Mammogram, right breast, cranio-caudal view. 40 y/o patient.
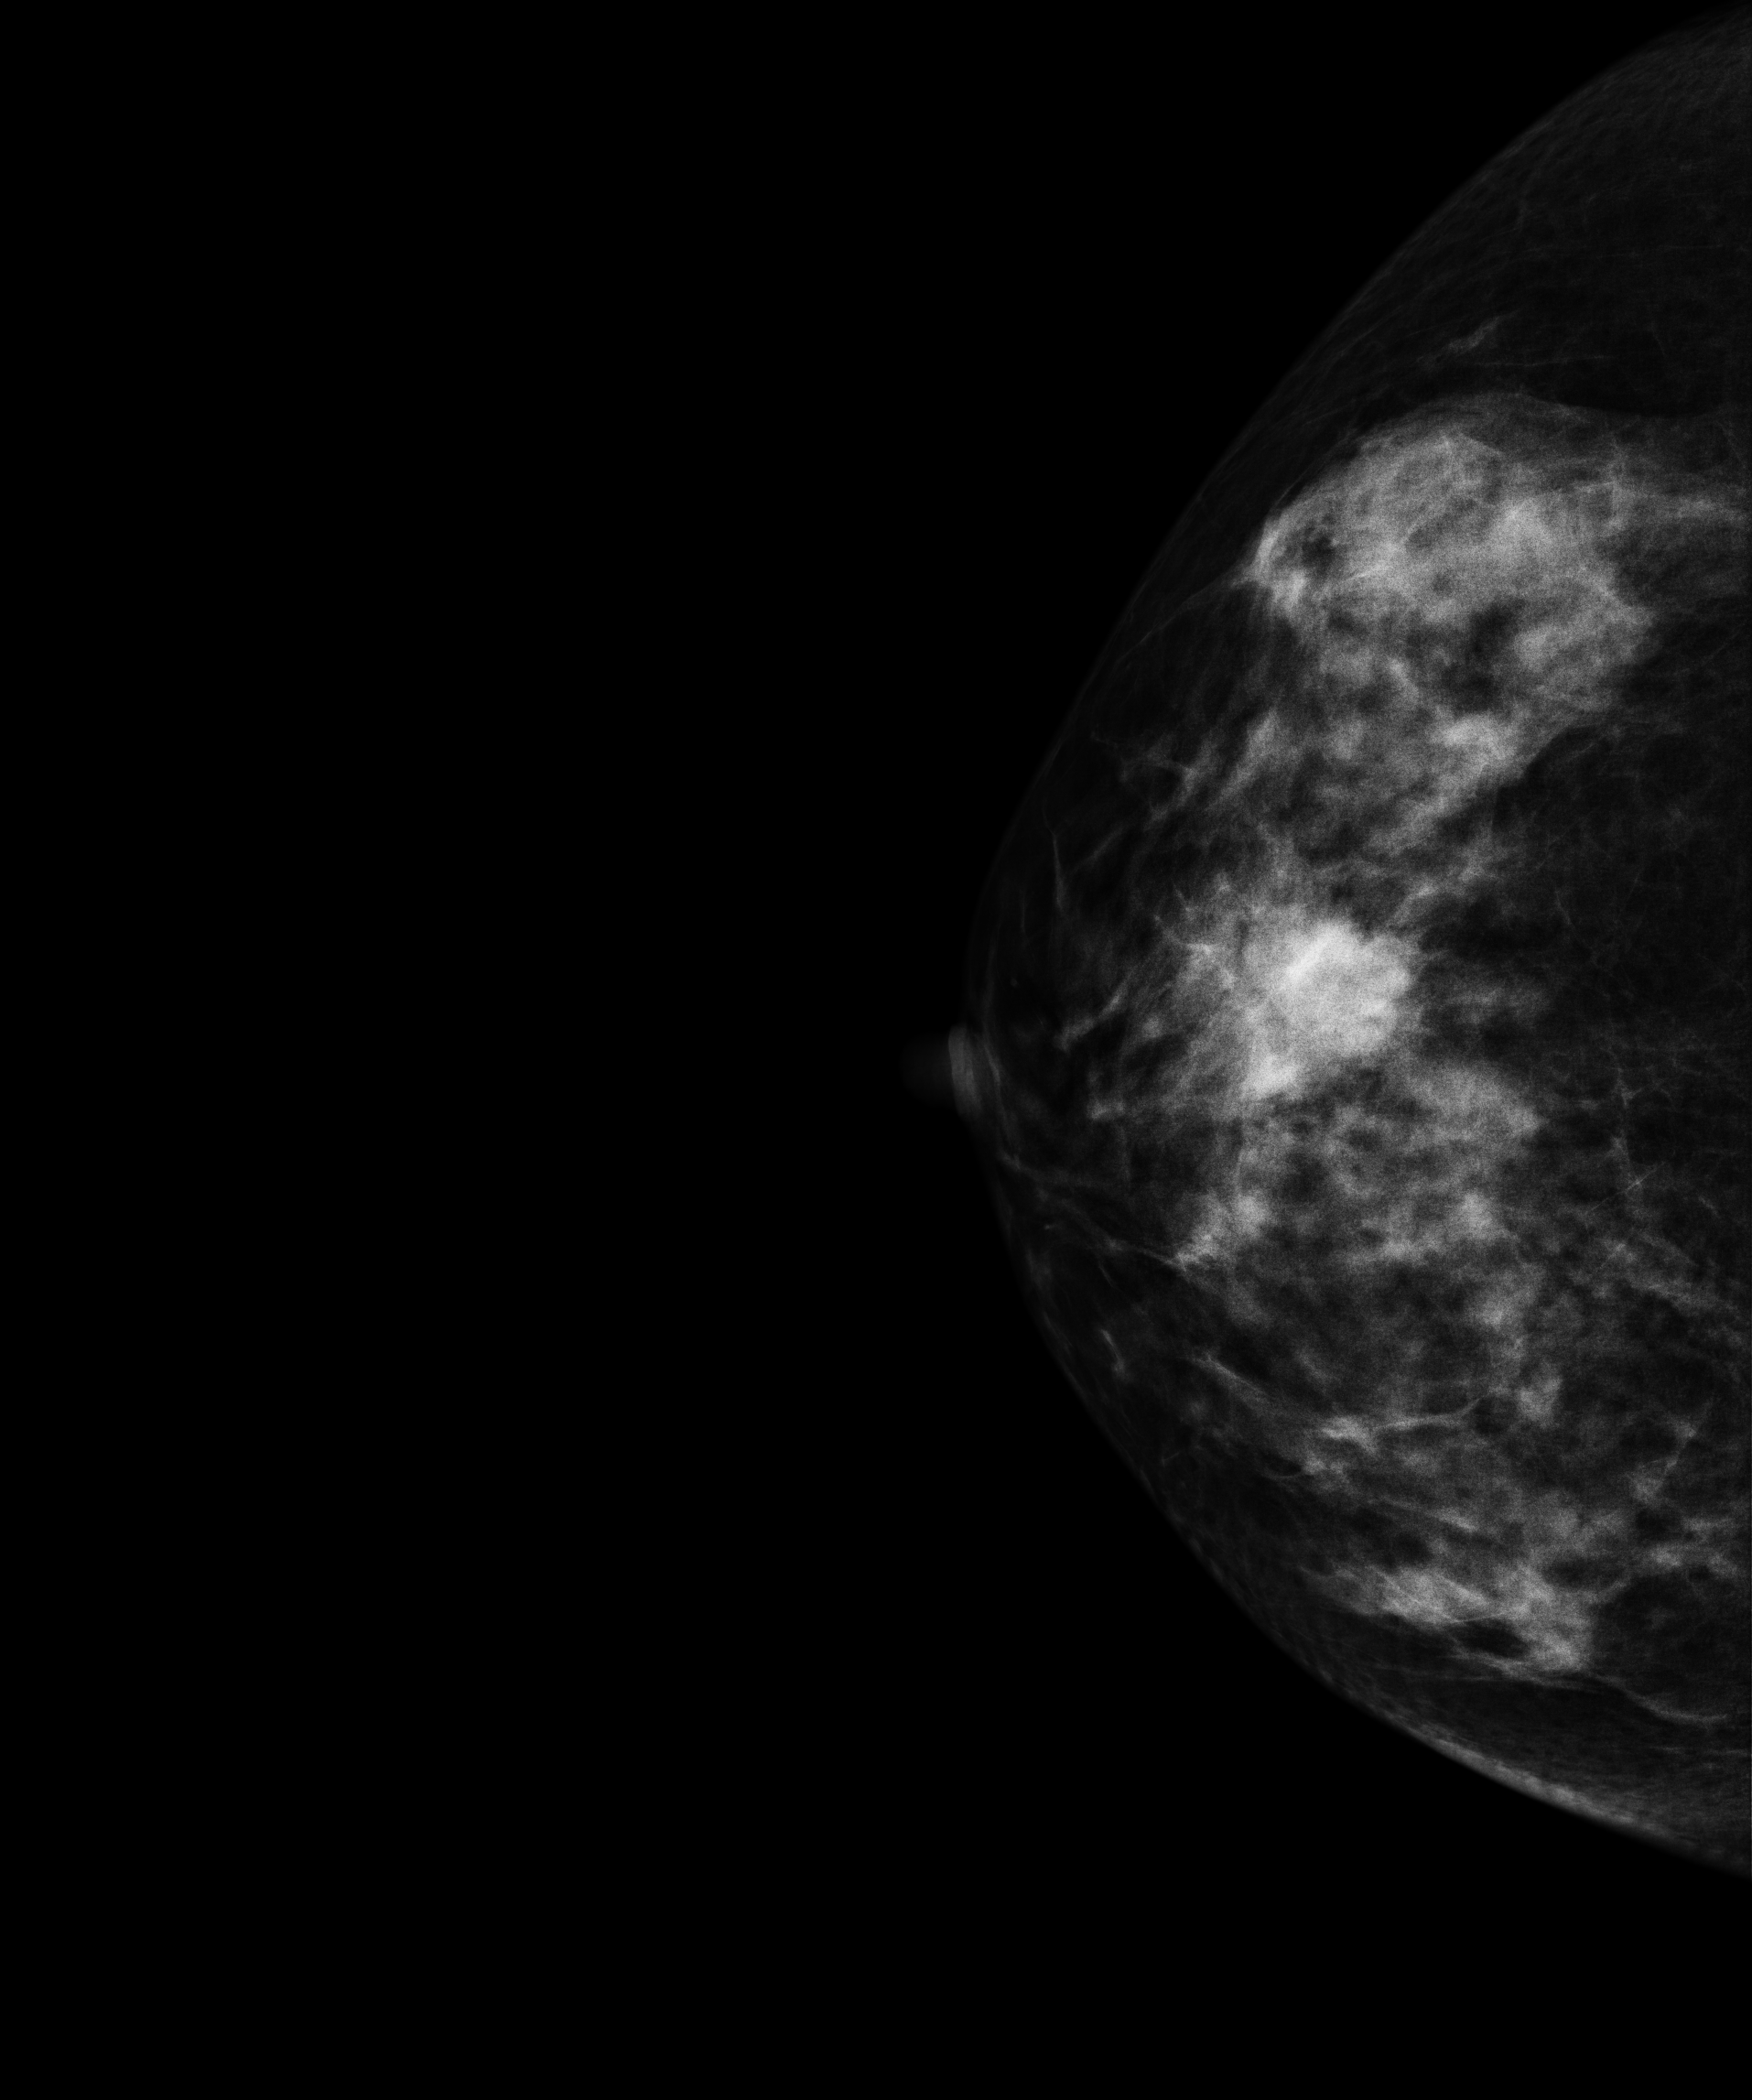
This breast has a mass, pathology-confirmed malignant. Molecular subtype: luminal B.